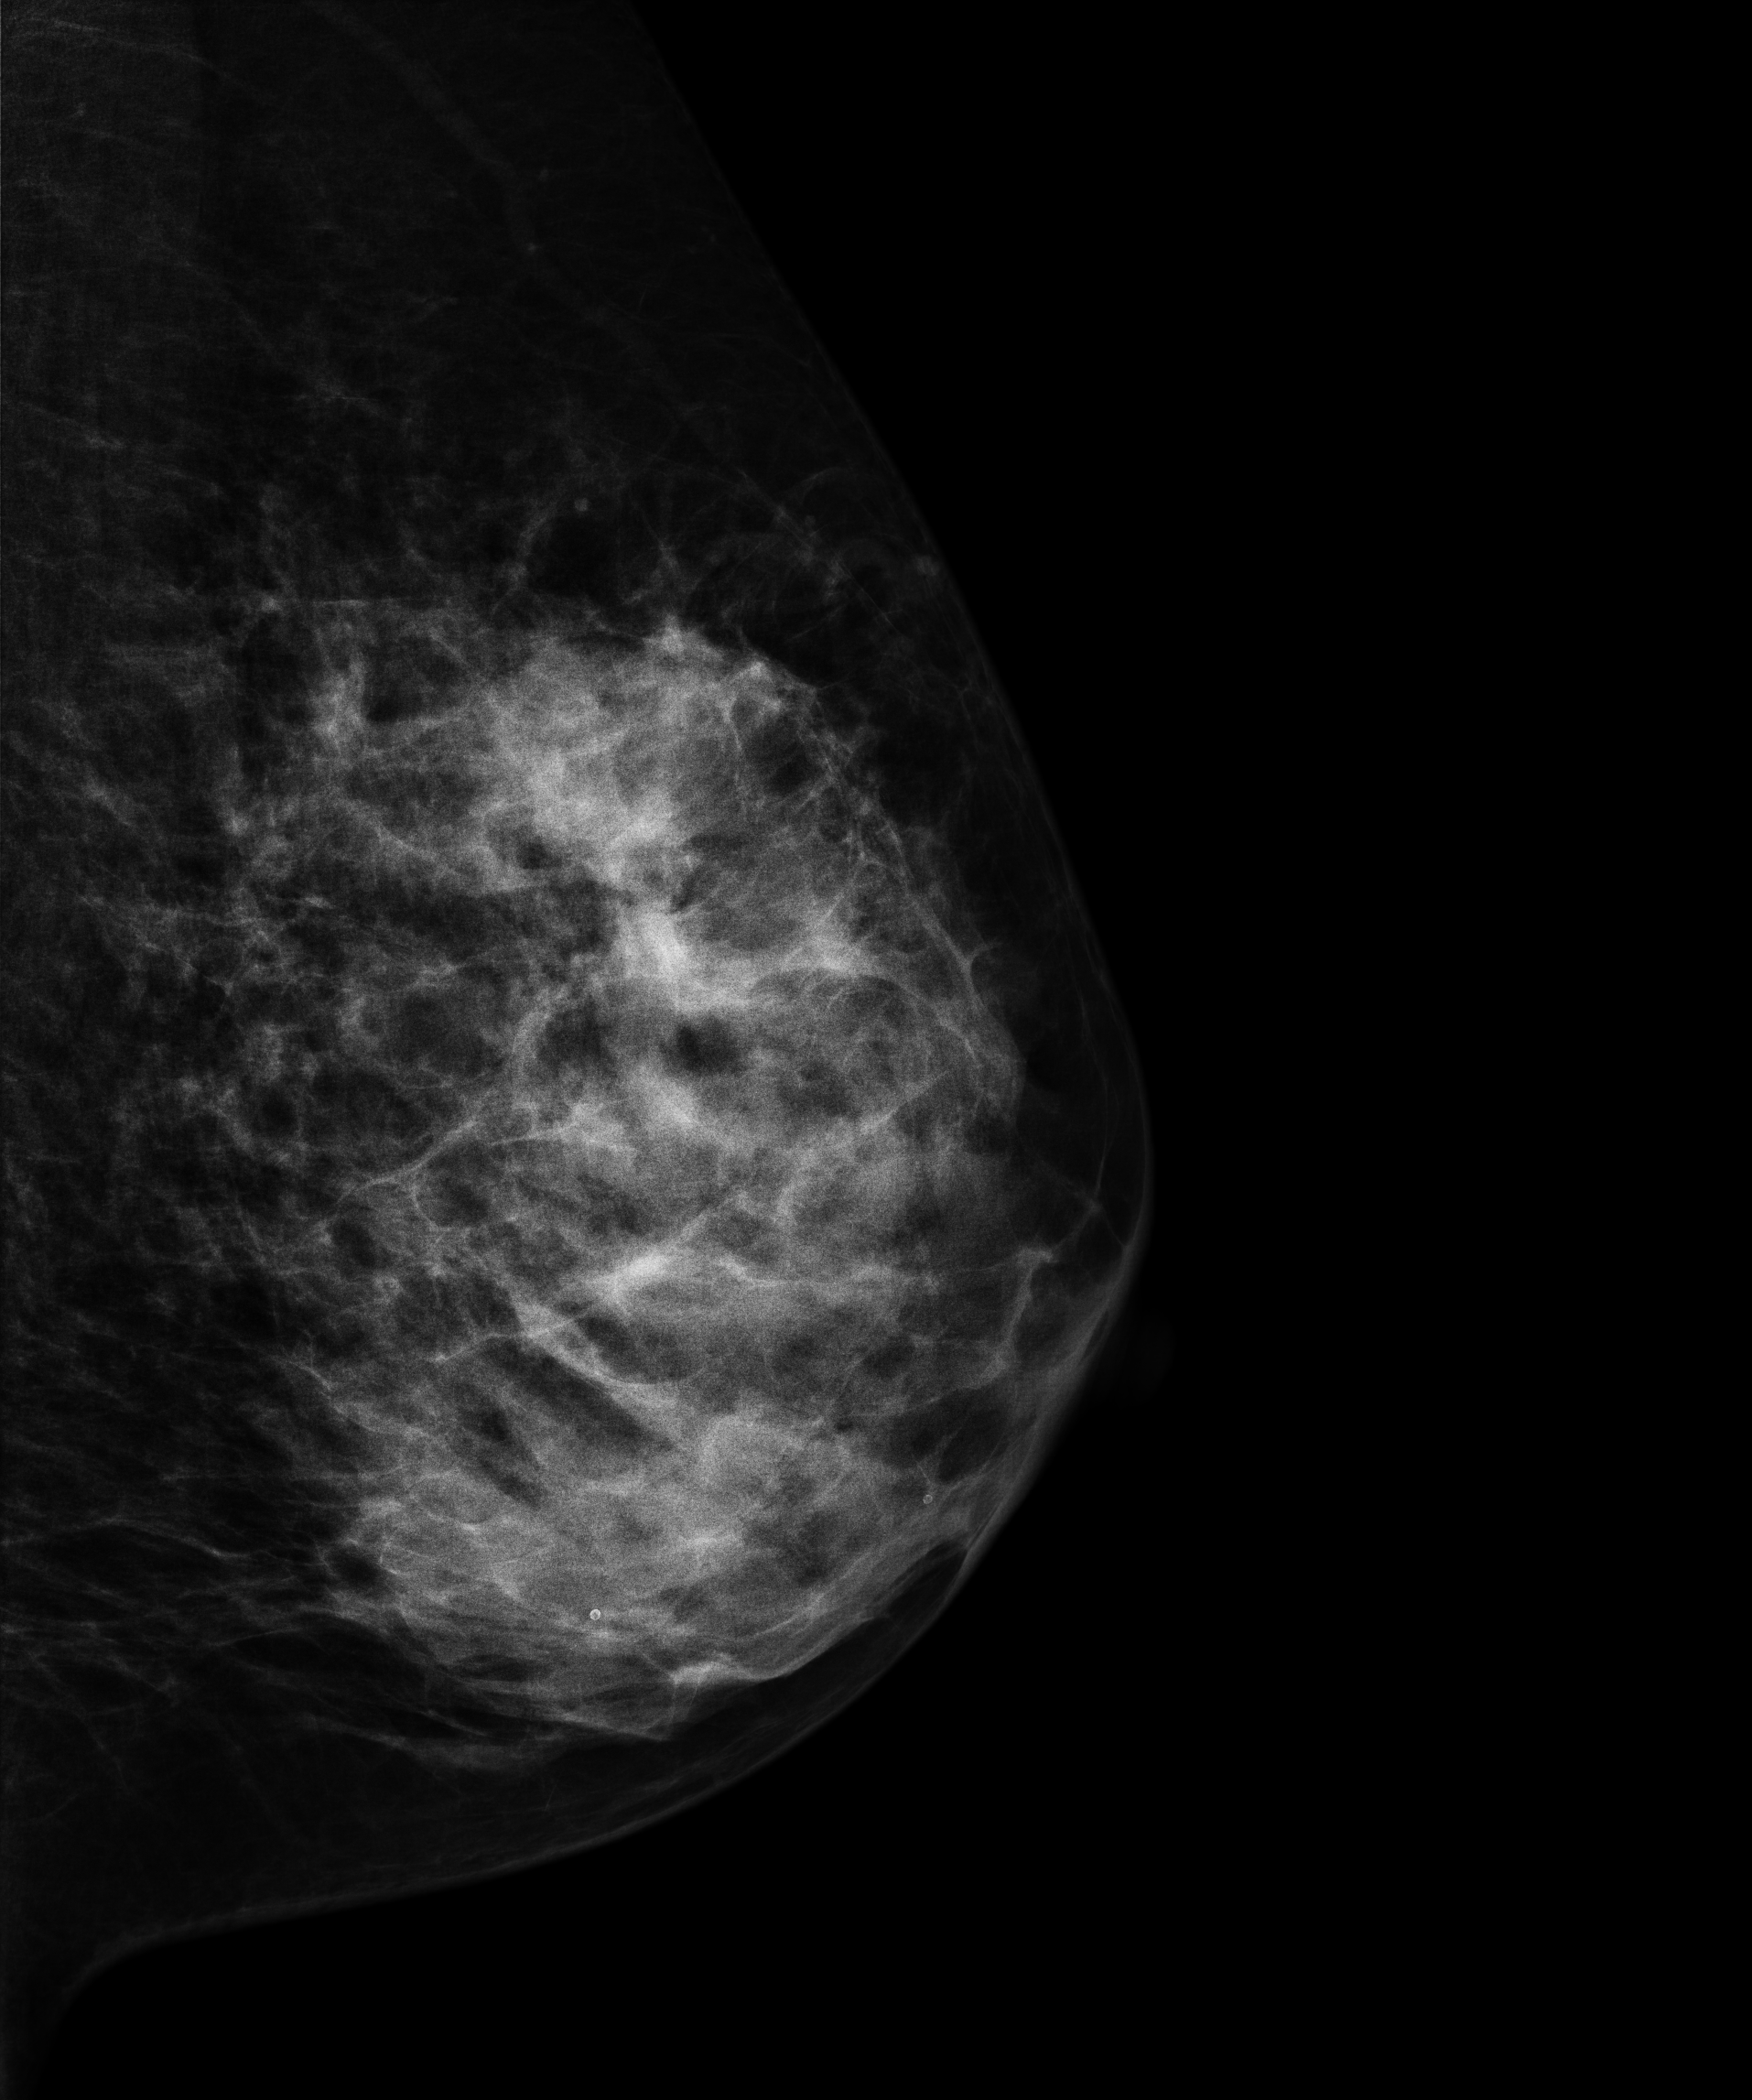
Left-breast mammogram, medio-lateral oblique. 54-year-old patient.
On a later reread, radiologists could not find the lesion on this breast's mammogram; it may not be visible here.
This breast has a mass, histologically confirmed malignant.